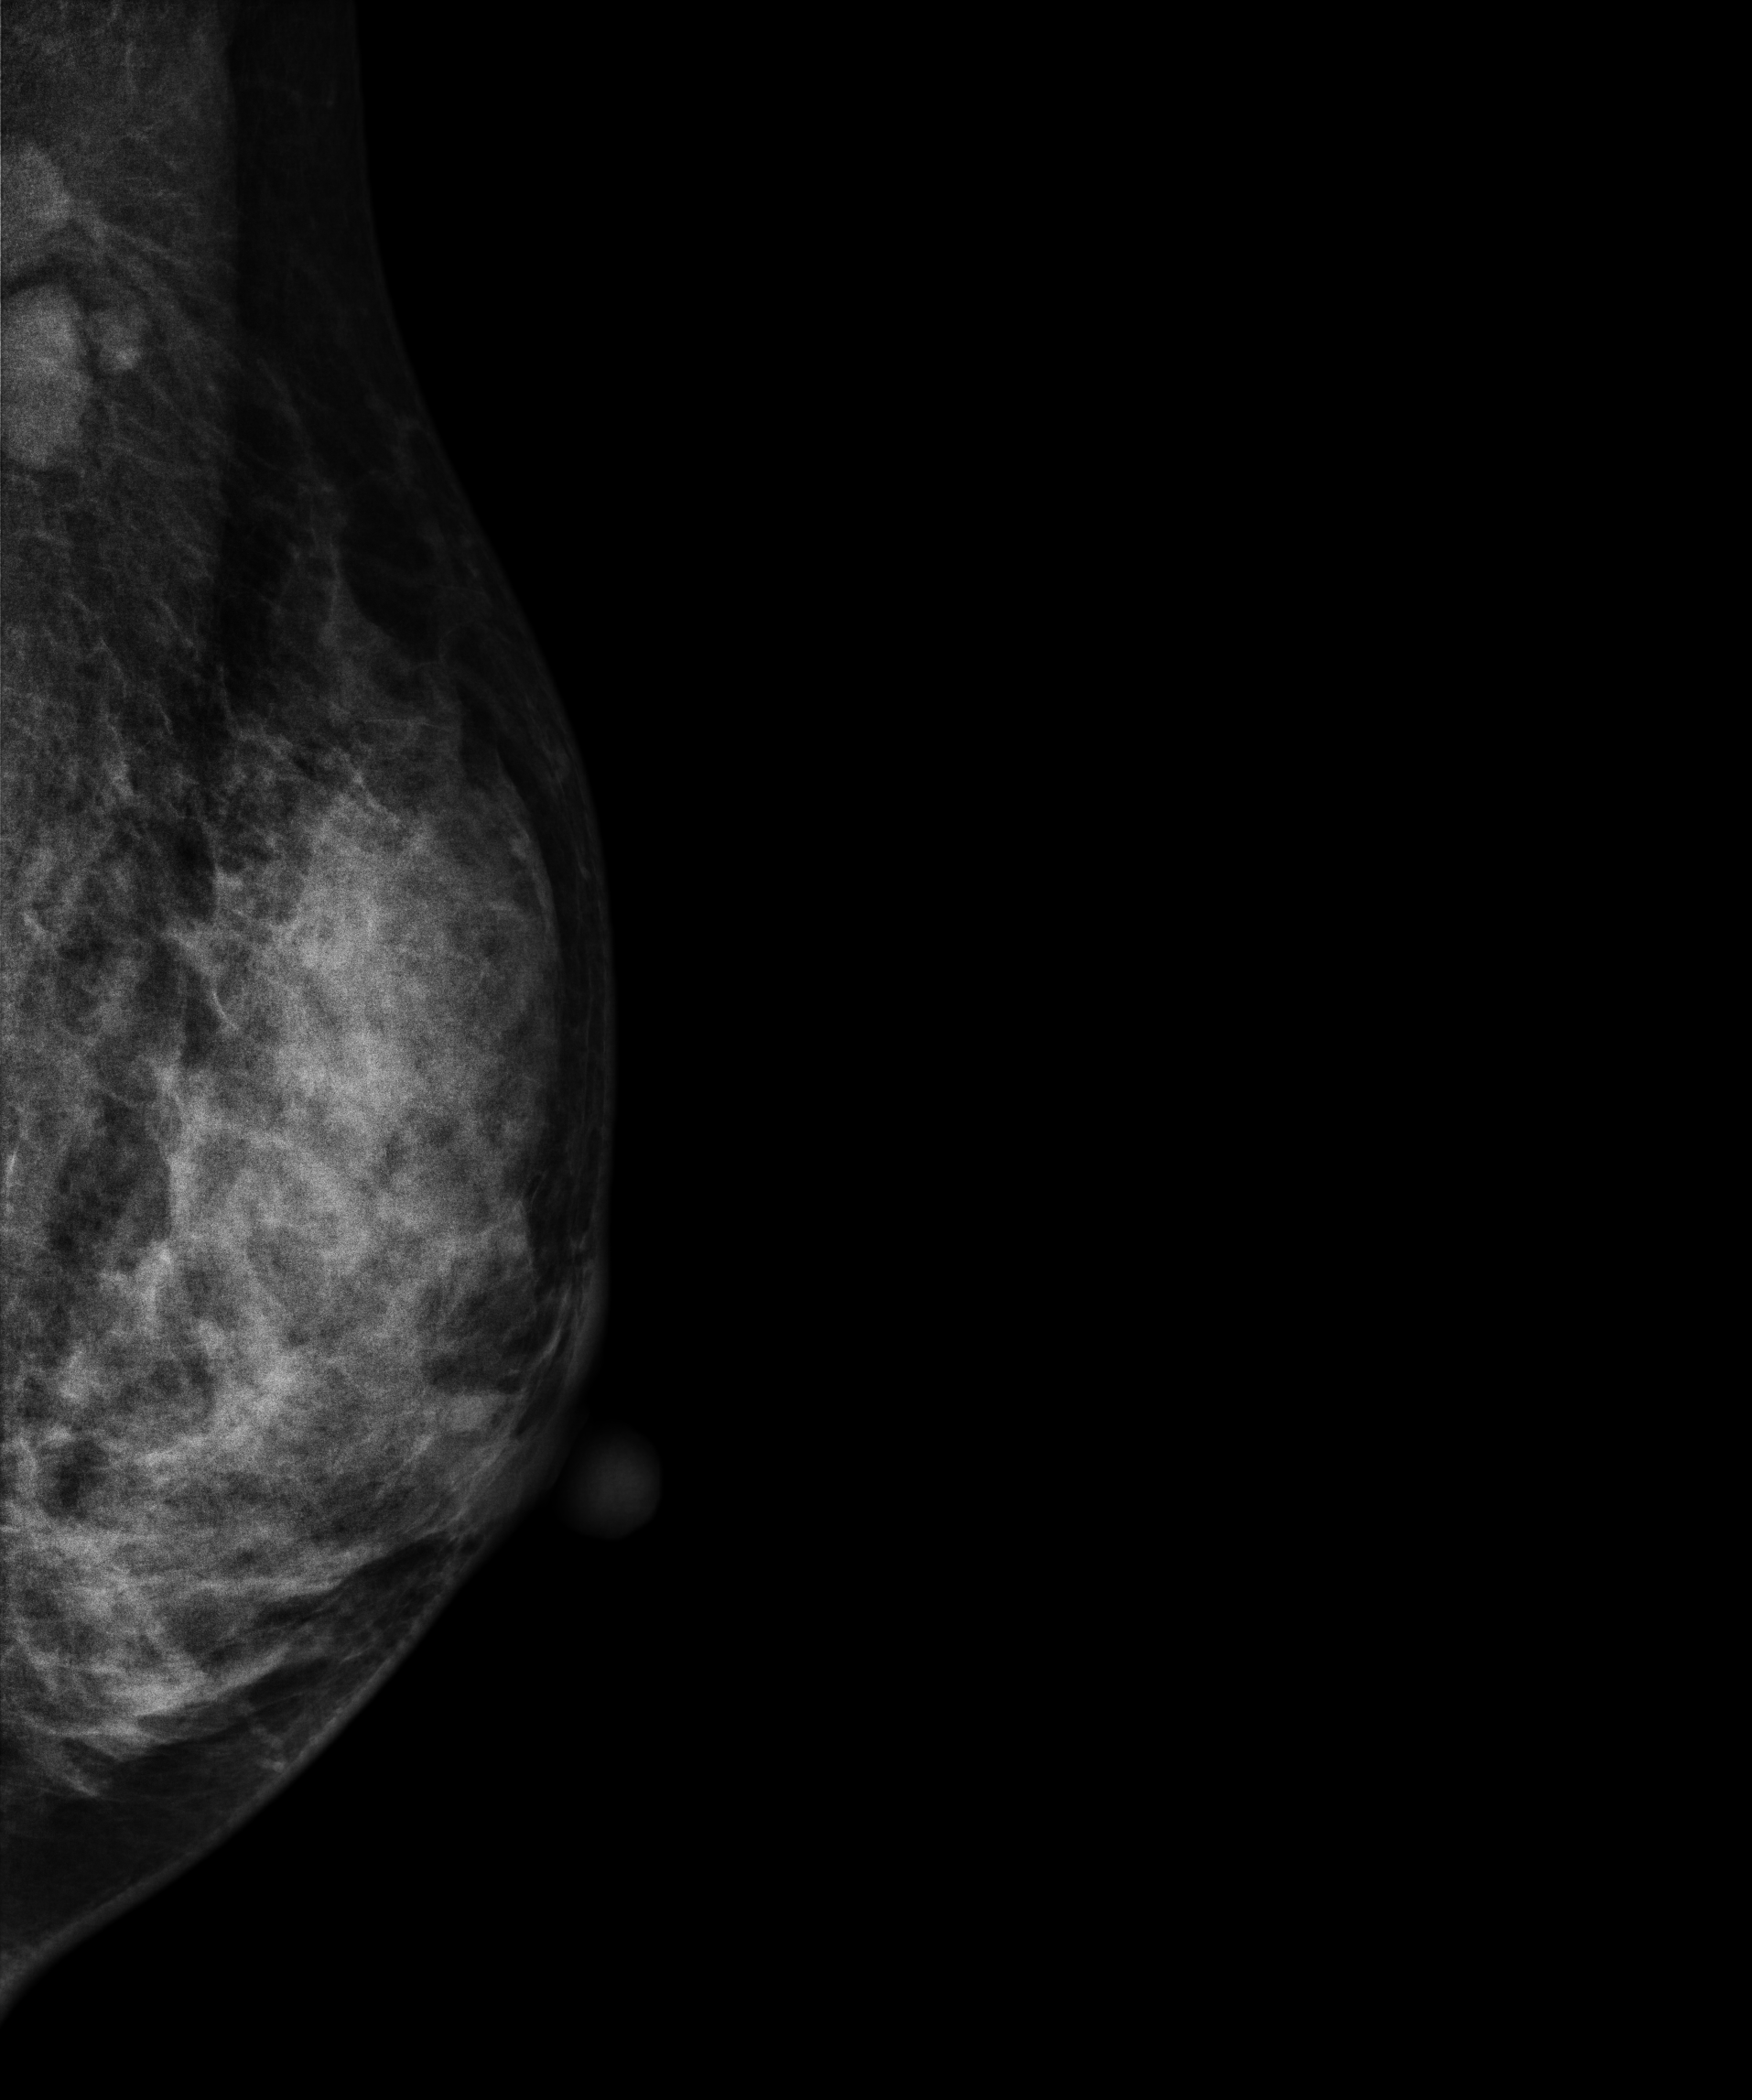
Mammogram, left breast, medio-lateral oblique view. 46 y/o patient.
This breast has a mass, biopsy-confirmed malignant. Molecular subtype: HER2-enriched.